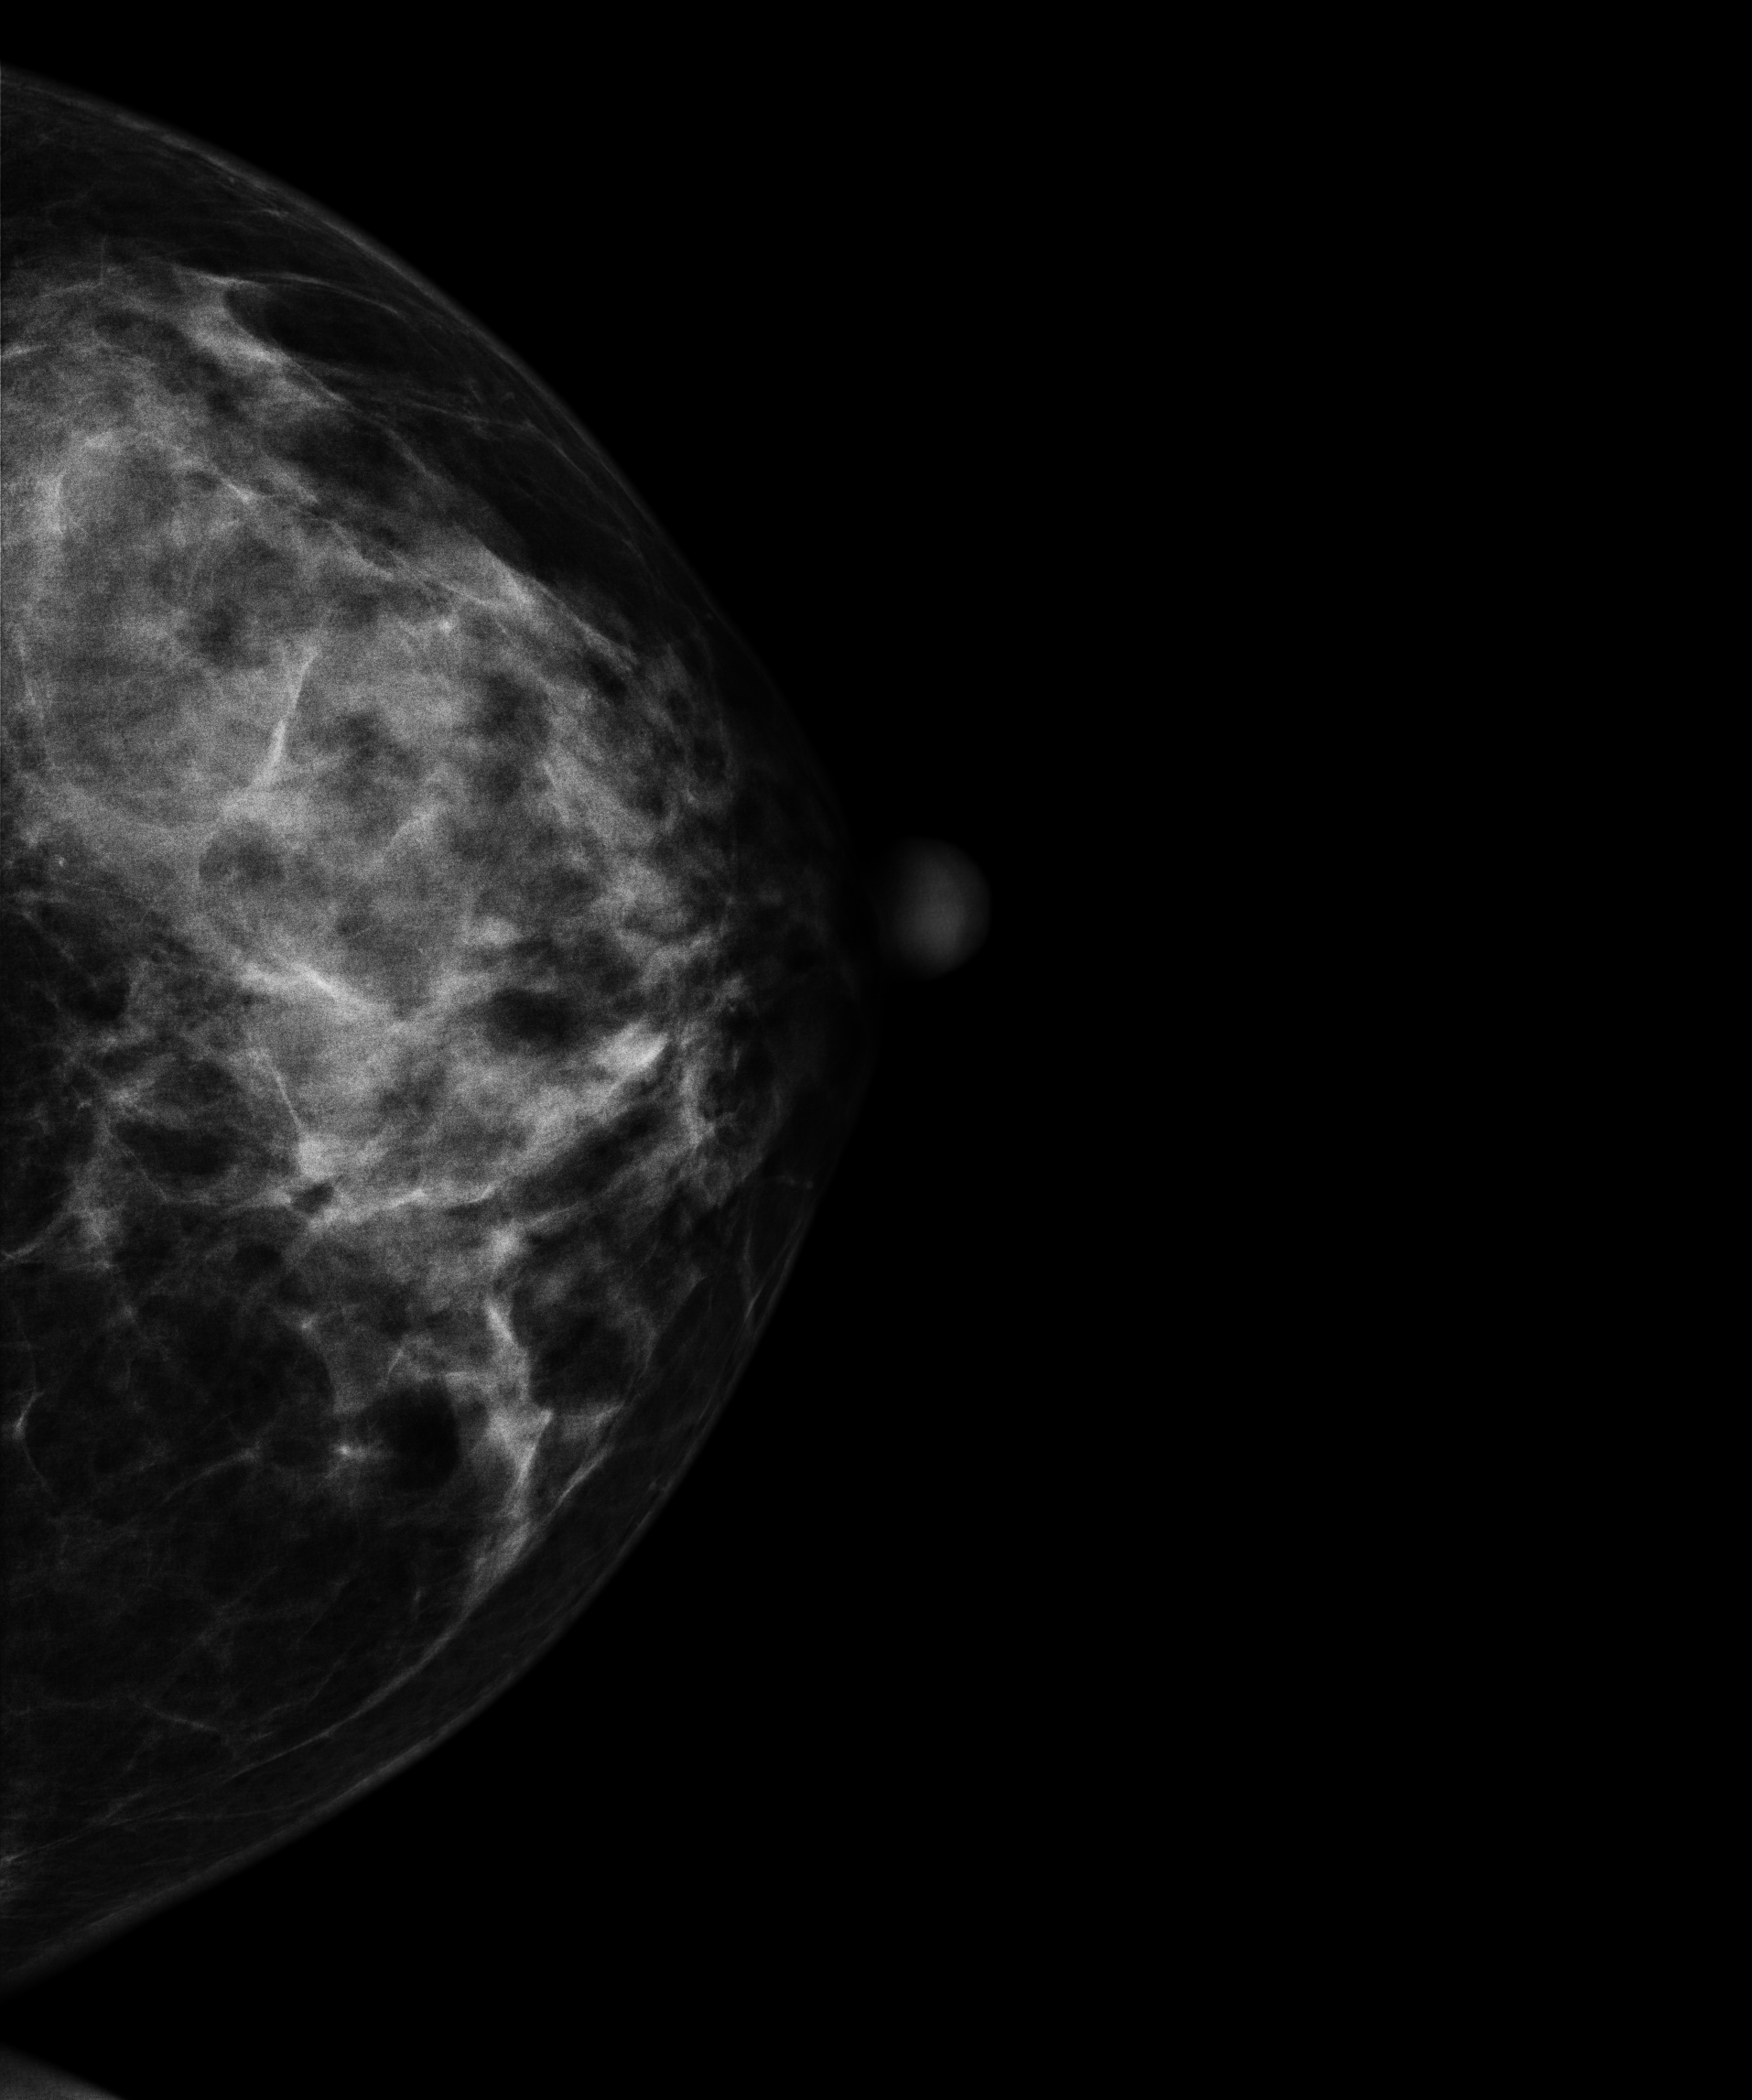
Mammogram, left breast, cranio-caudal view. 42-year-old patient.
Contralateral breast — no documented abnormality on this side.